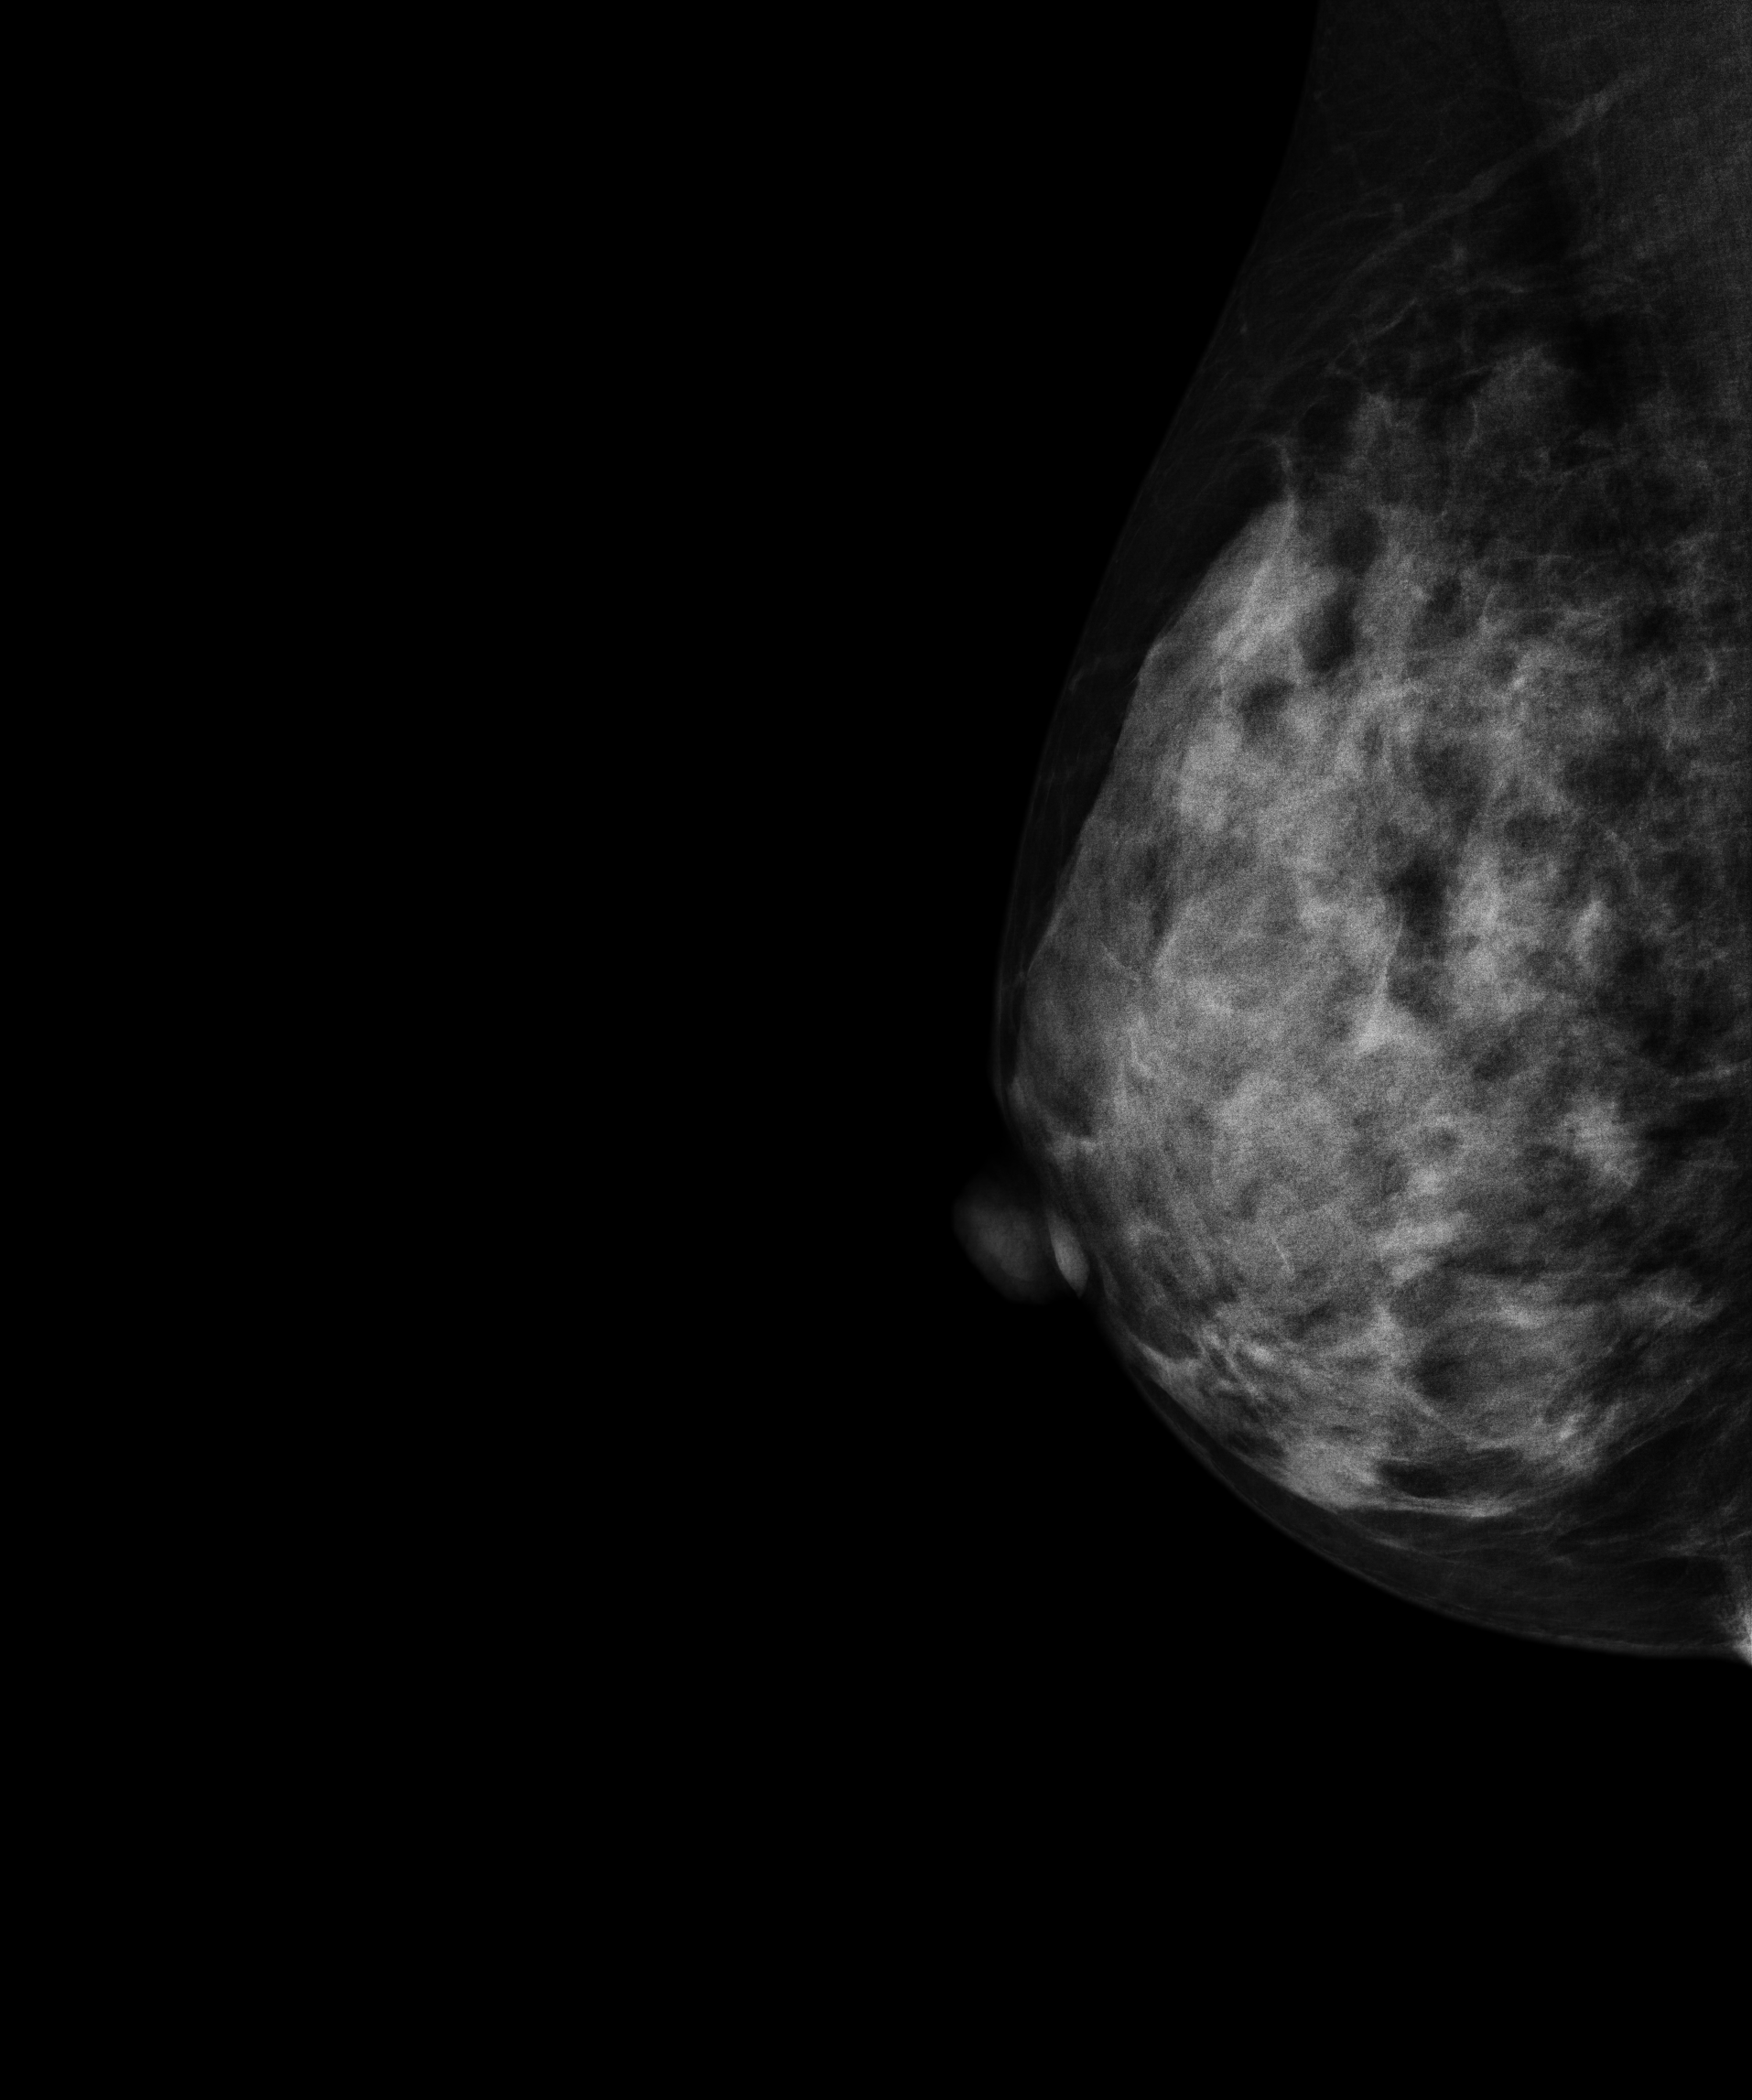
Digital mammography. Right breast, MLO projection. 44 y/o patient.
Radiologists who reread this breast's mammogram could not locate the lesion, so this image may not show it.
This breast has a mass, pathology-confirmed benign.